Mammogram, right breast, cranio-caudal view. Patient age 32.
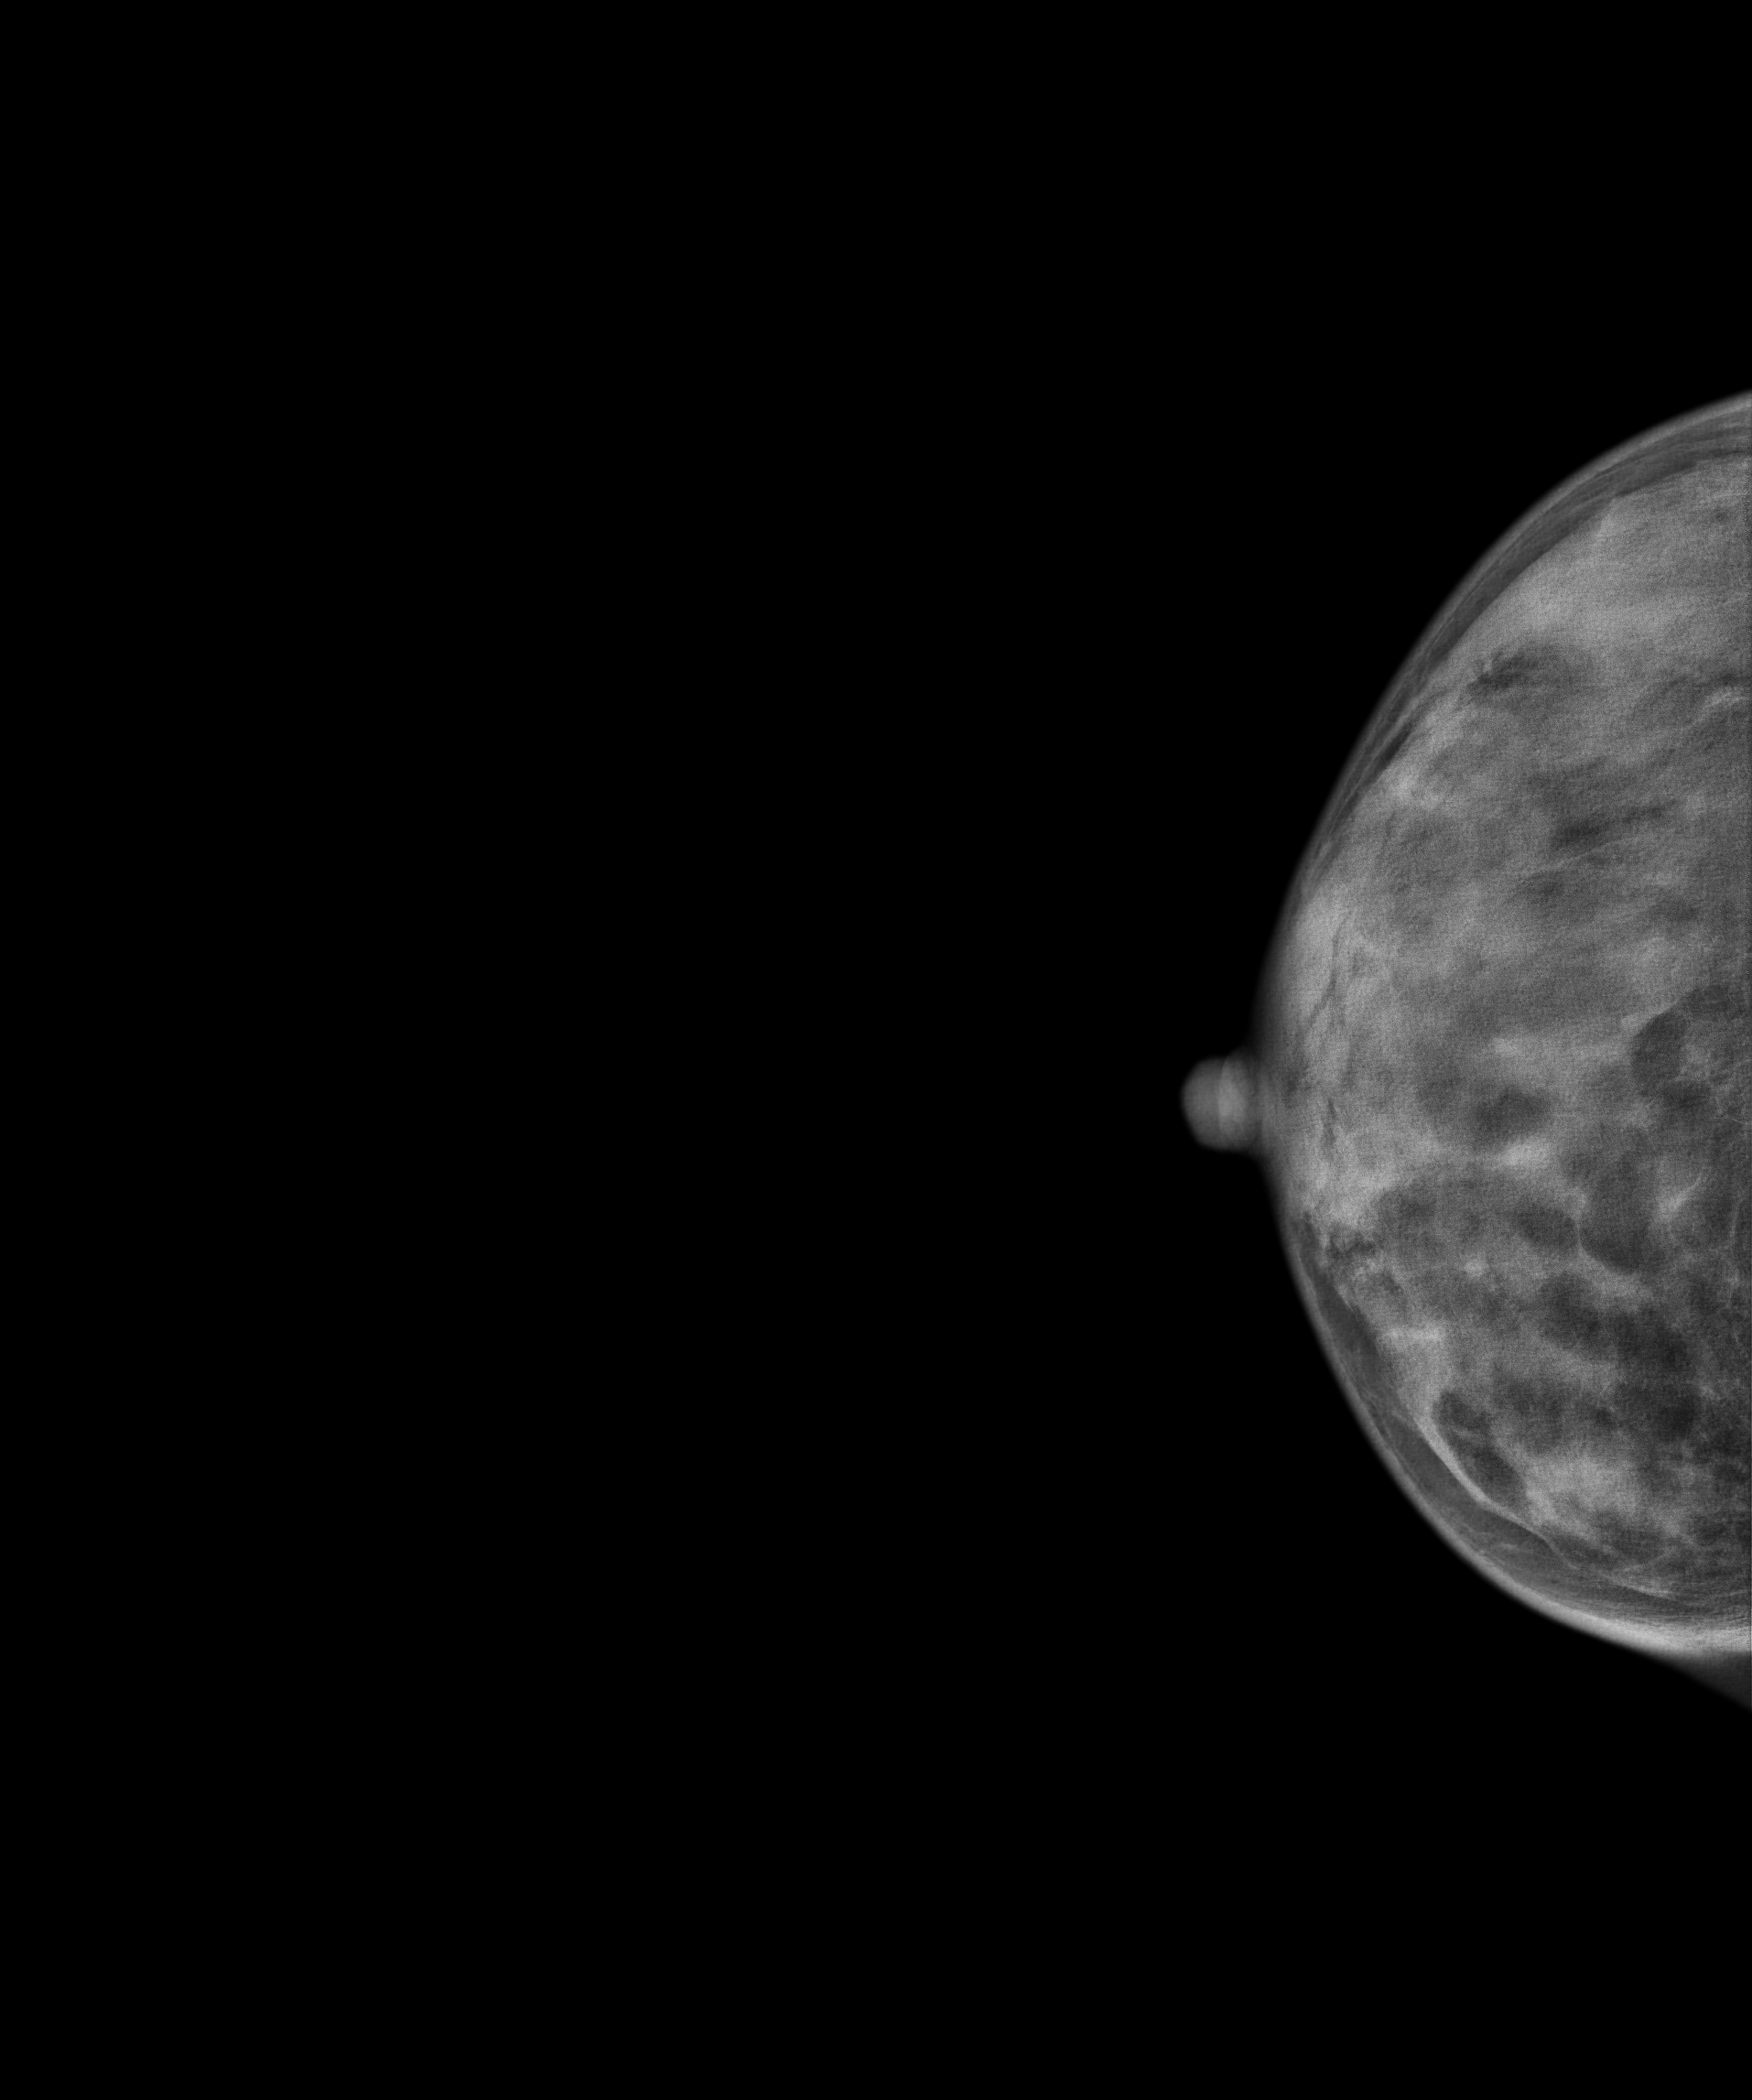
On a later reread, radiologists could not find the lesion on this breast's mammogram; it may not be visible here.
This breast has a mass, biopsy-confirmed benign.